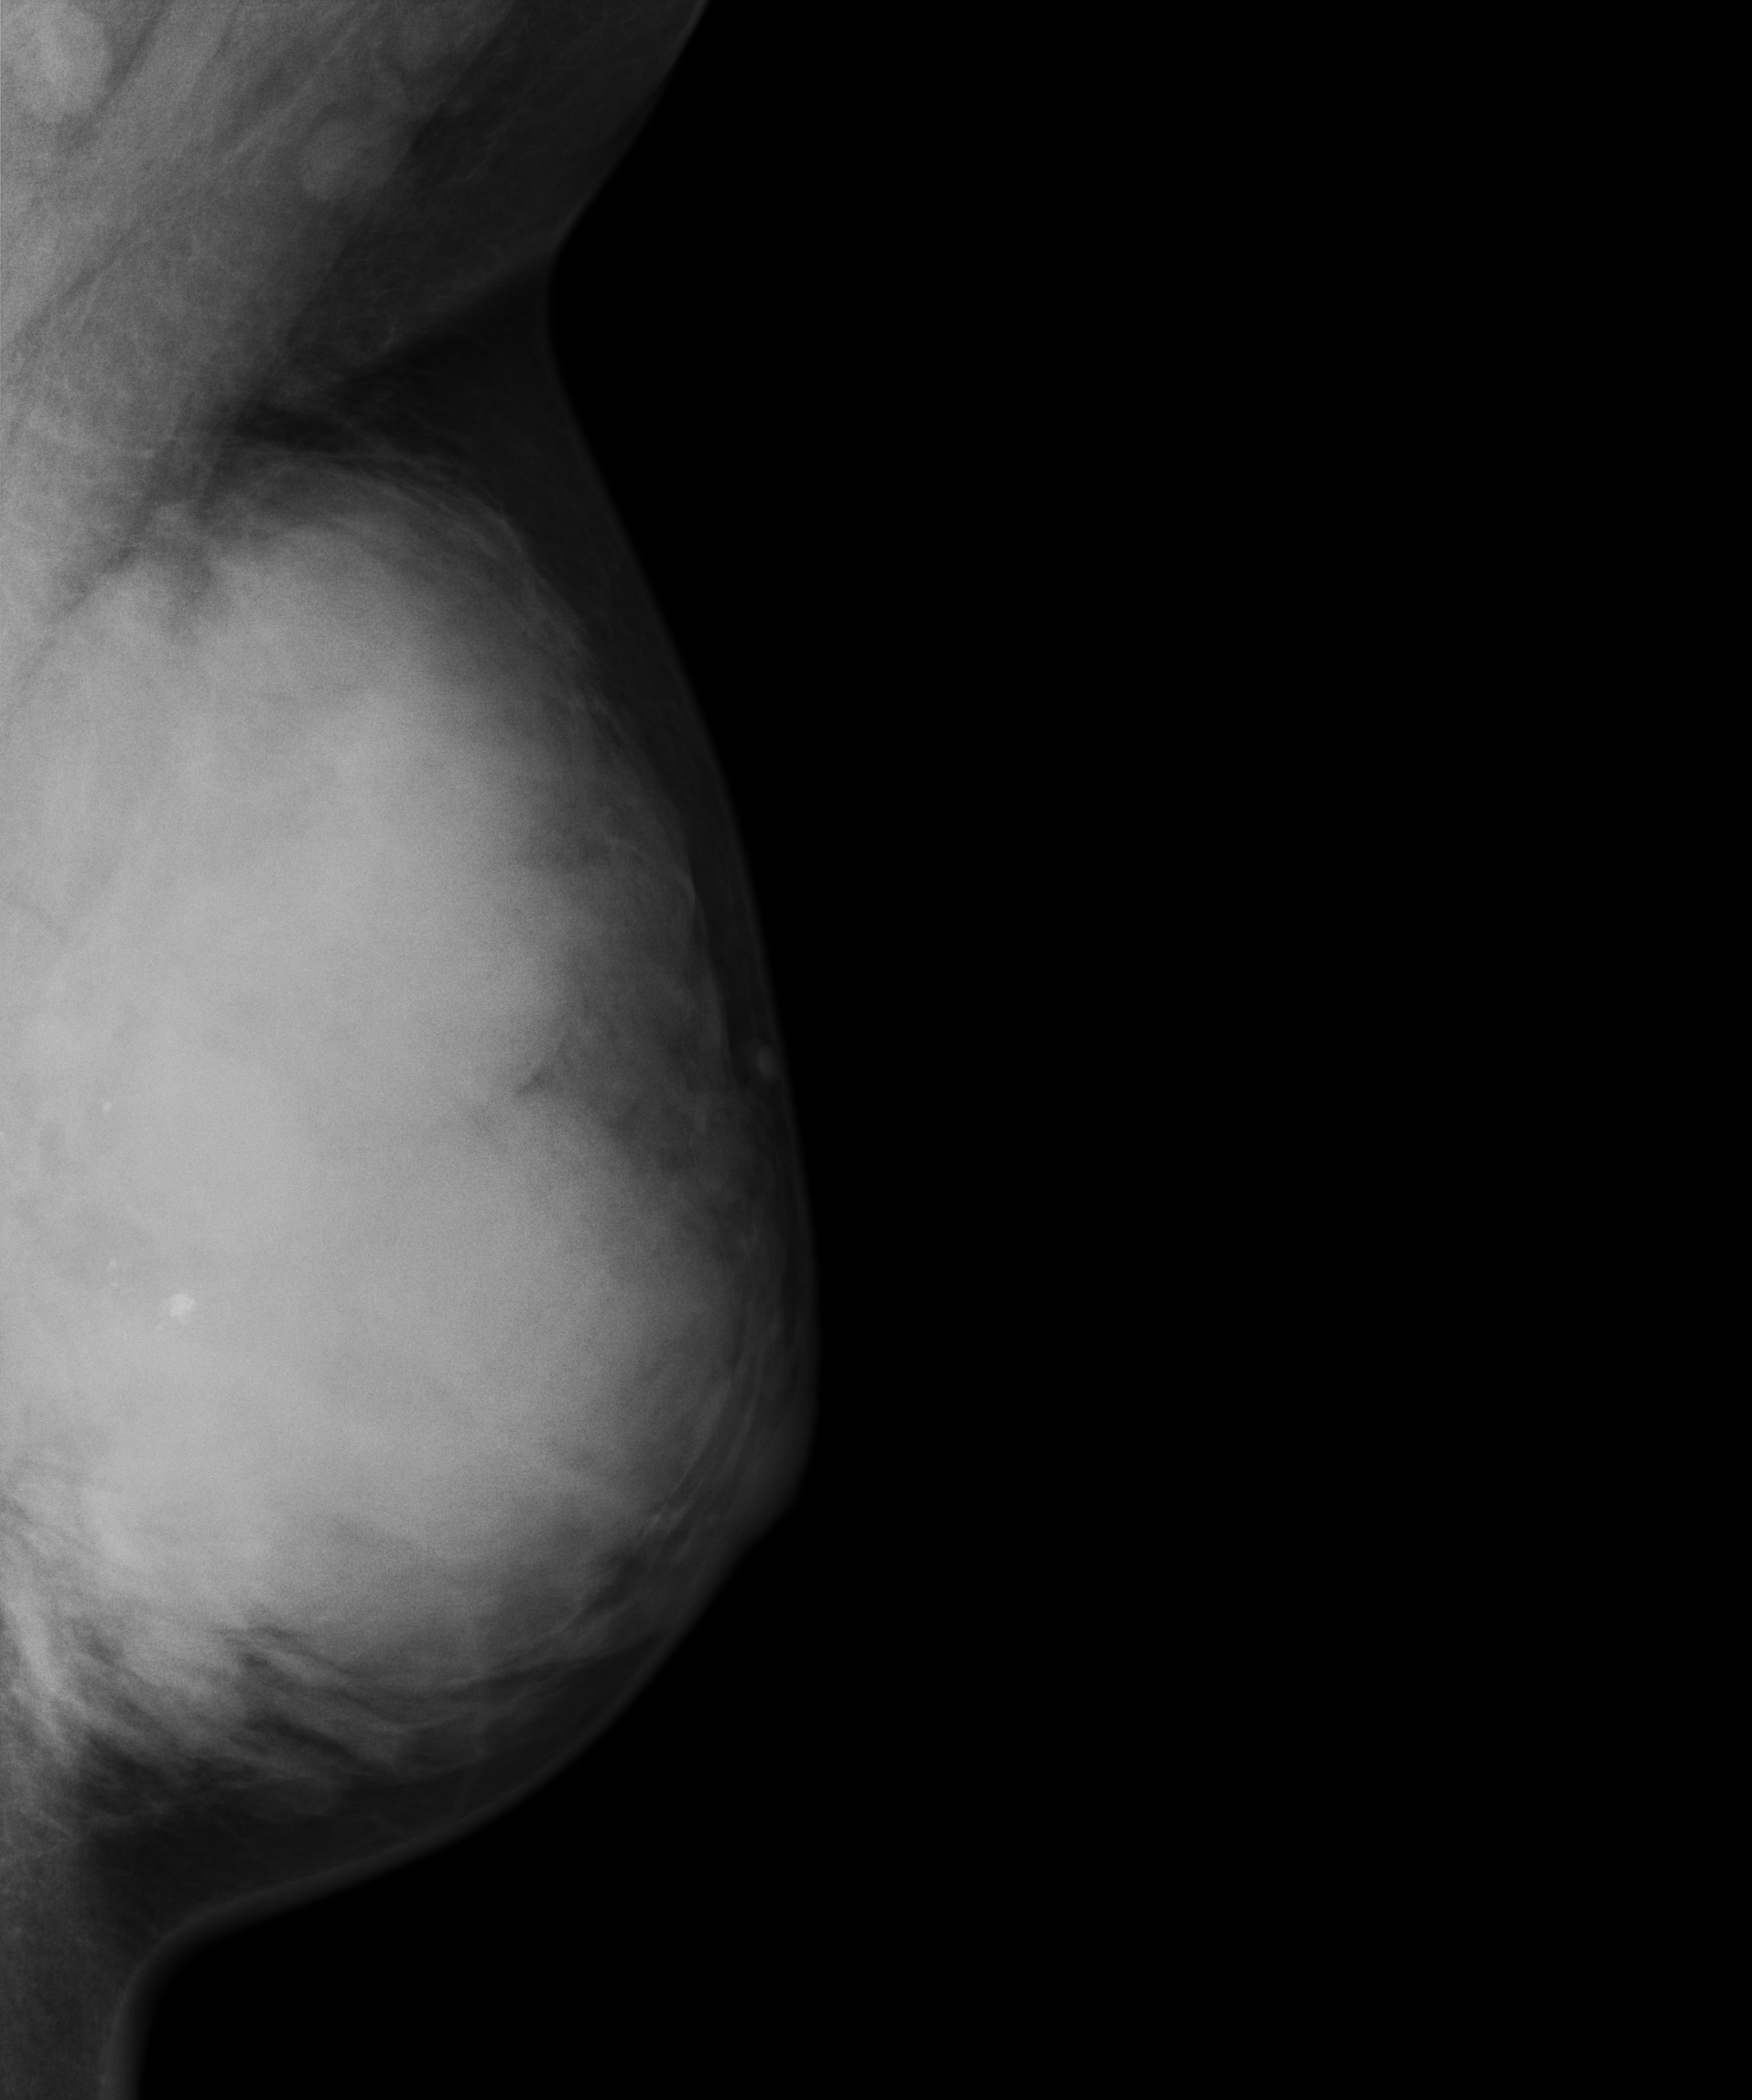
MLO mammogram of the left breast. 35 y/o patient.
This breast has a mass, pathology-confirmed benign.